CC mammogram of the right breast. 43-year-old patient.
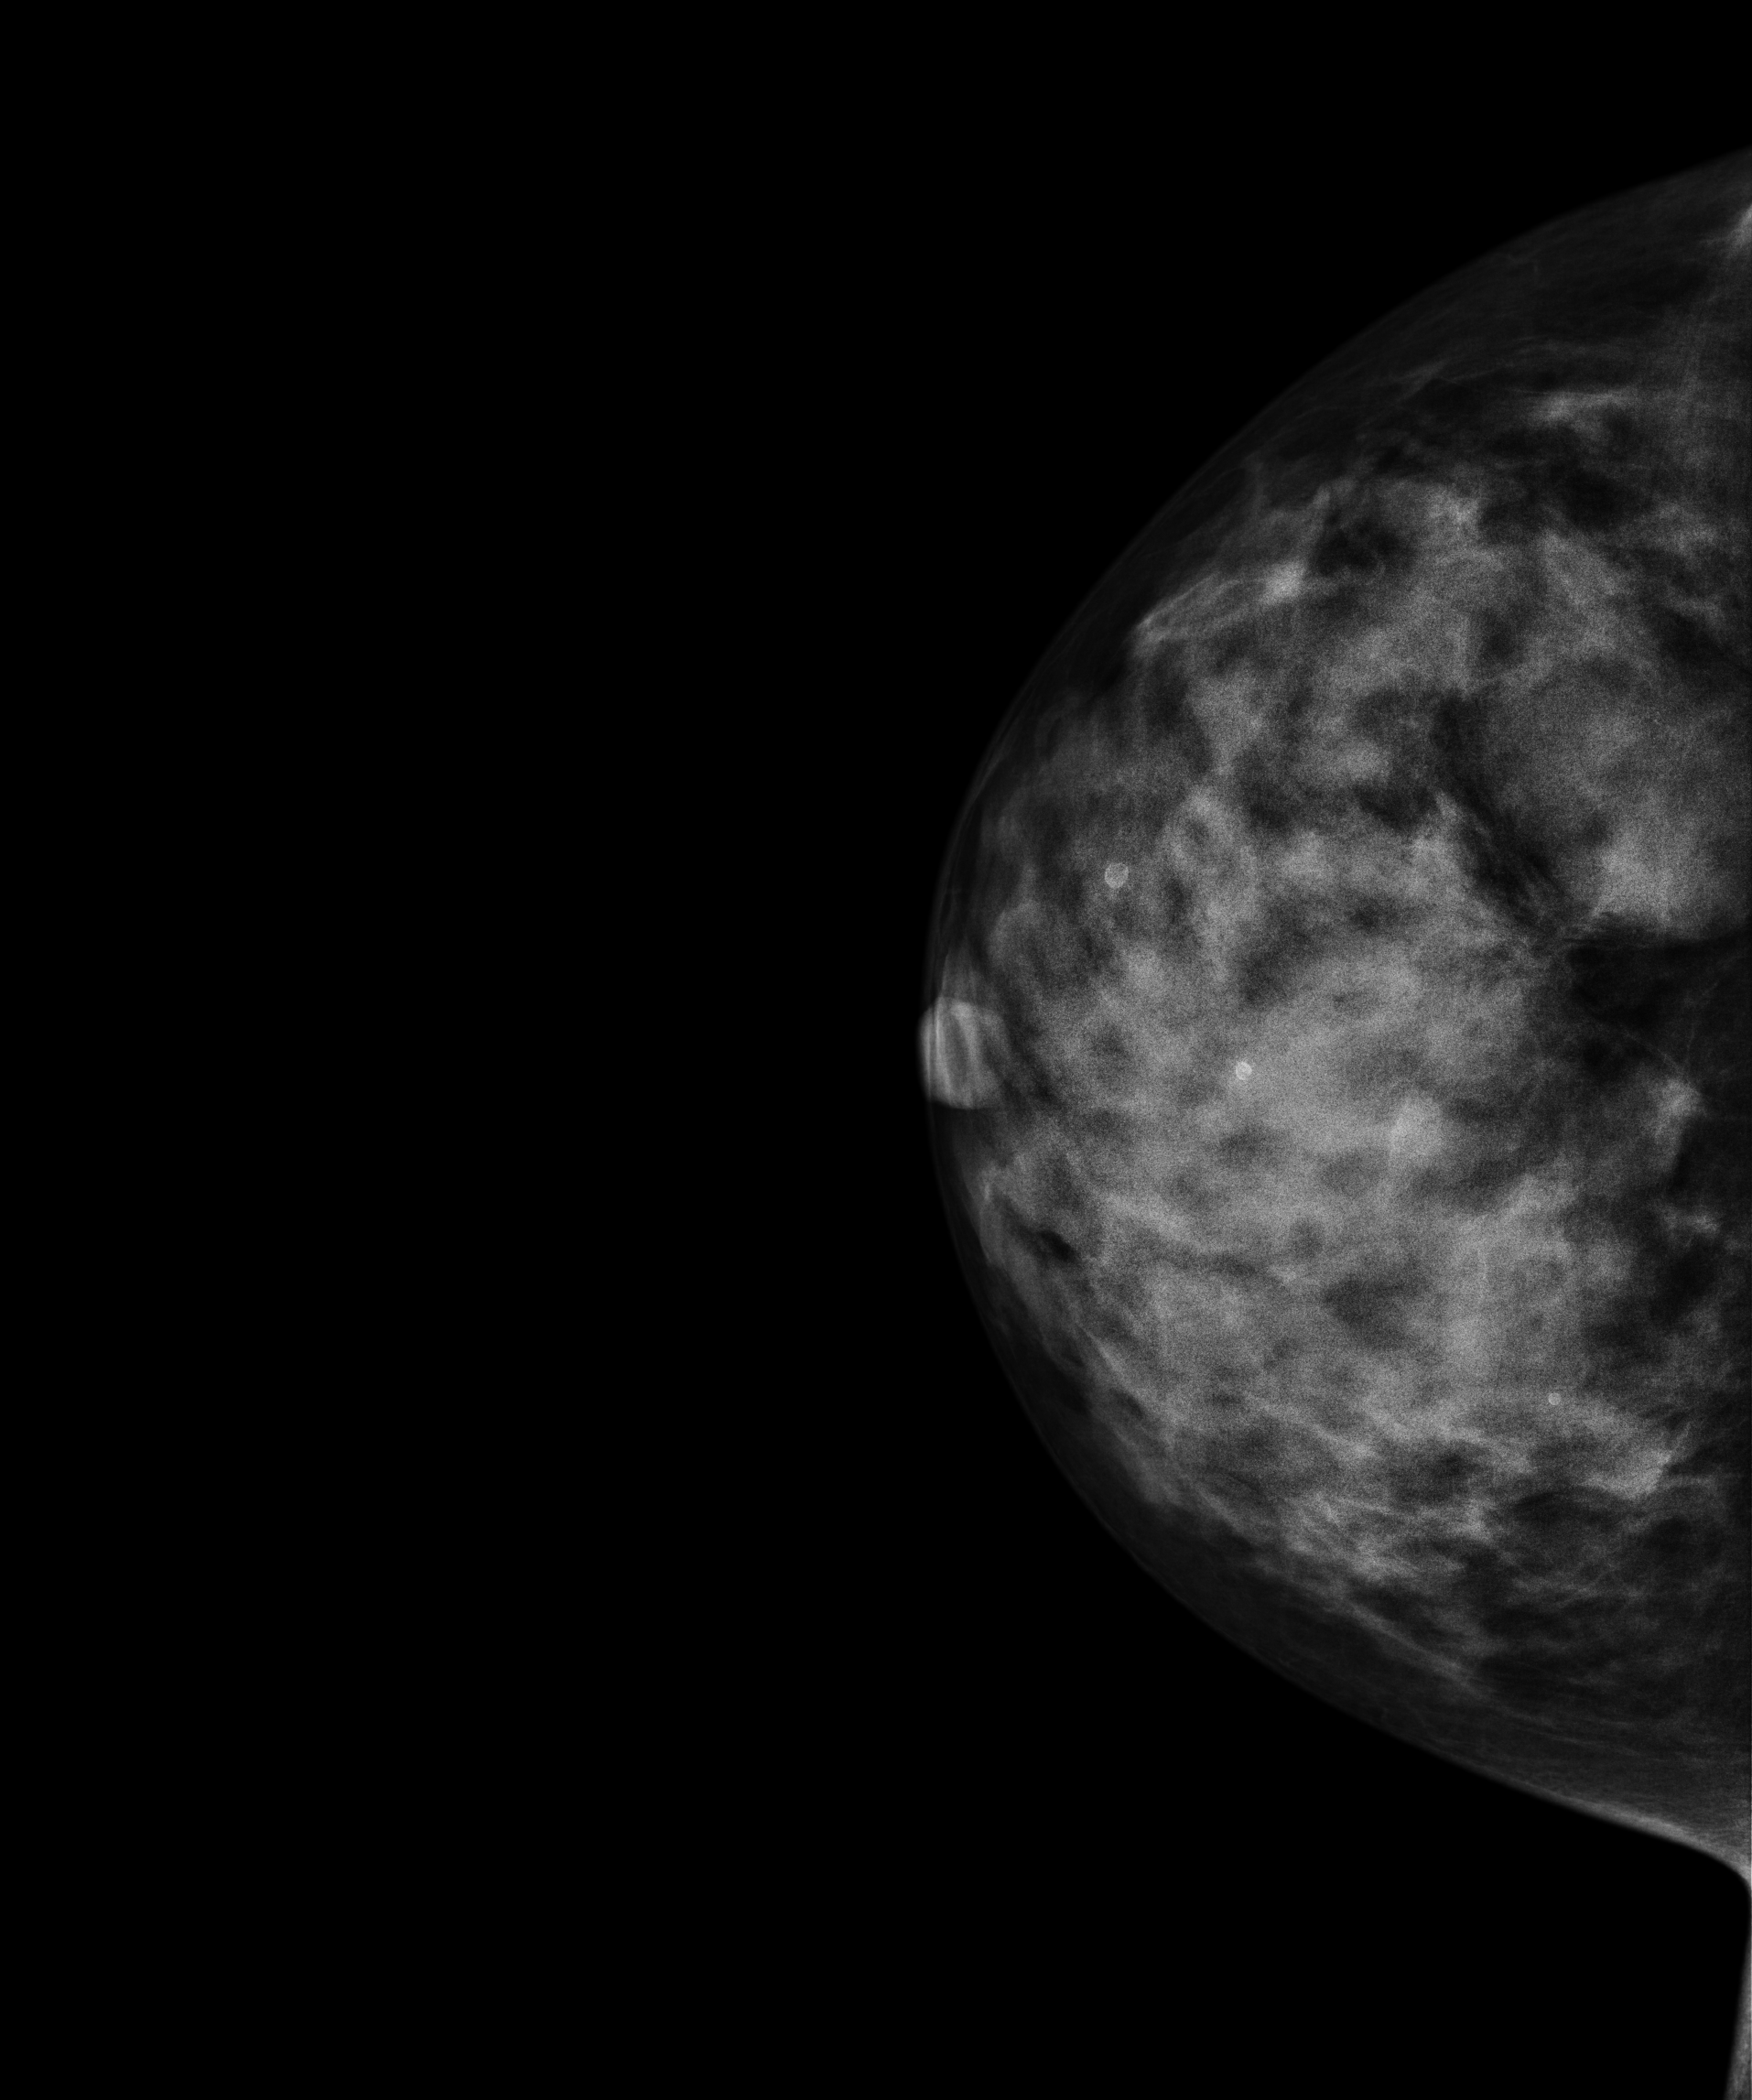
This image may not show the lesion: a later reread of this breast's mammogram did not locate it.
This breast has a mass, biopsy-proven benign.